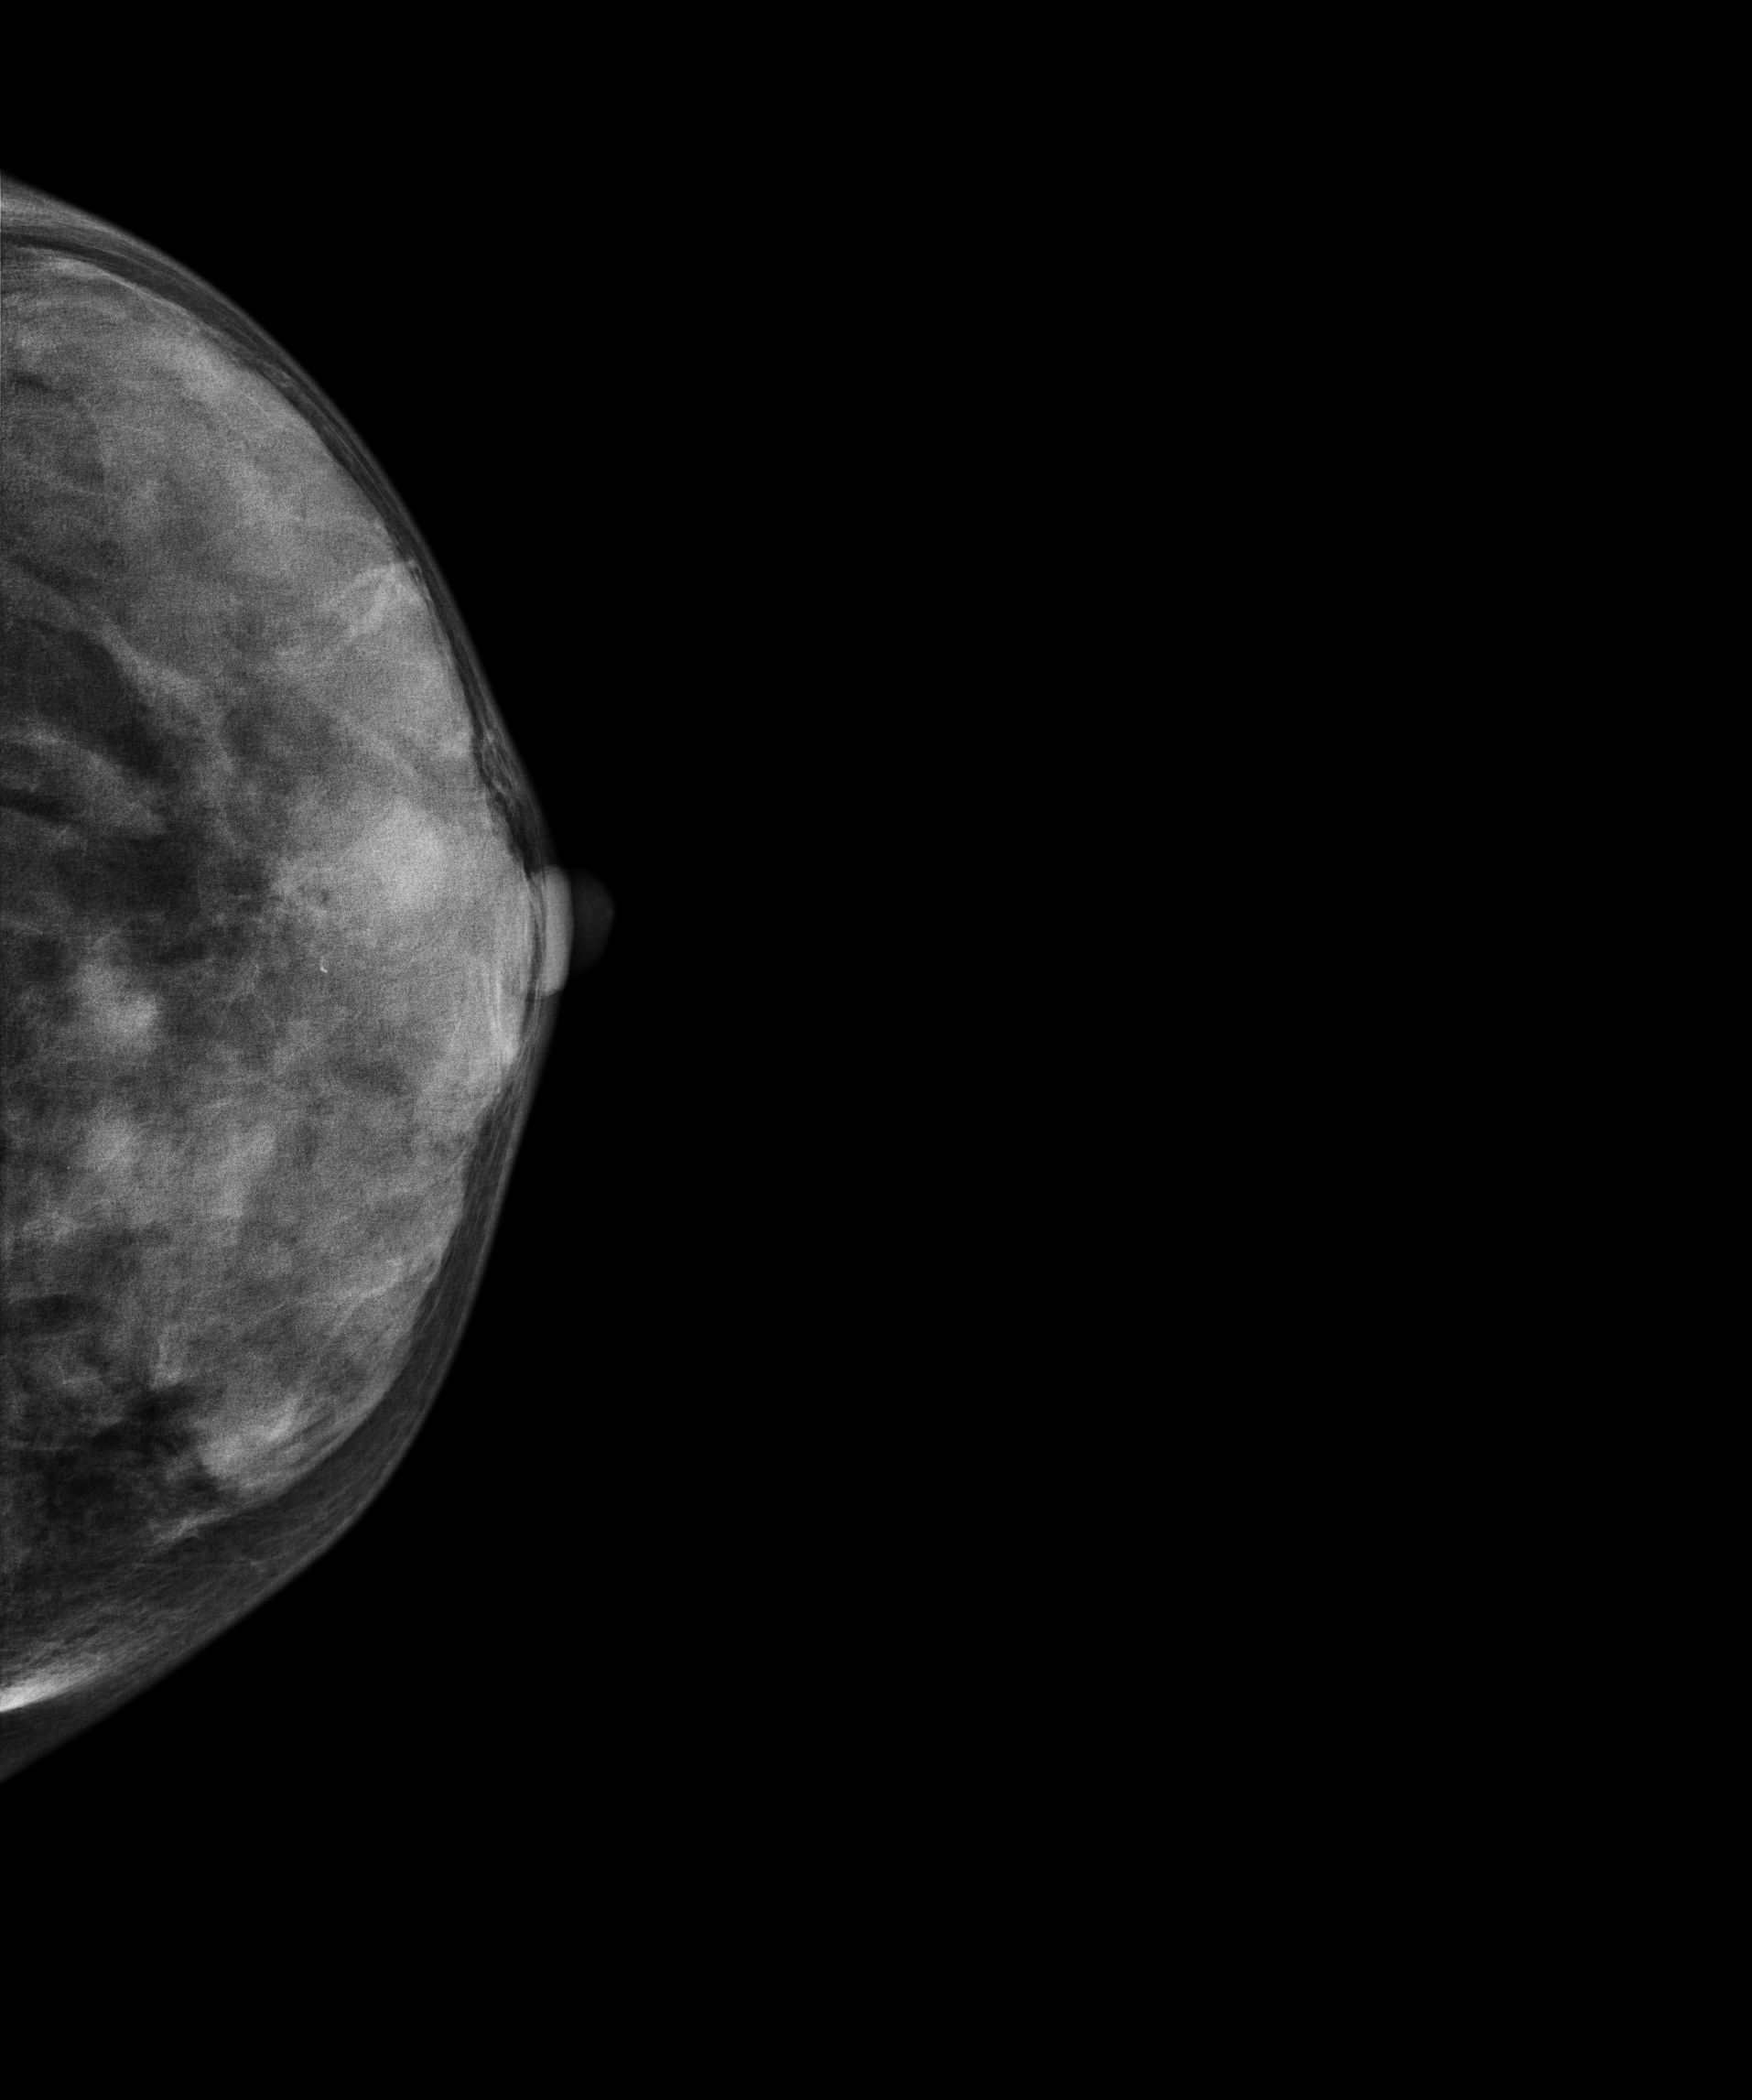
Digital mammography. Left breast, CC projection. Patient age 48.
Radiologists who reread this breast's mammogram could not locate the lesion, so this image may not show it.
This breast has a mass, pathology-confirmed benign.